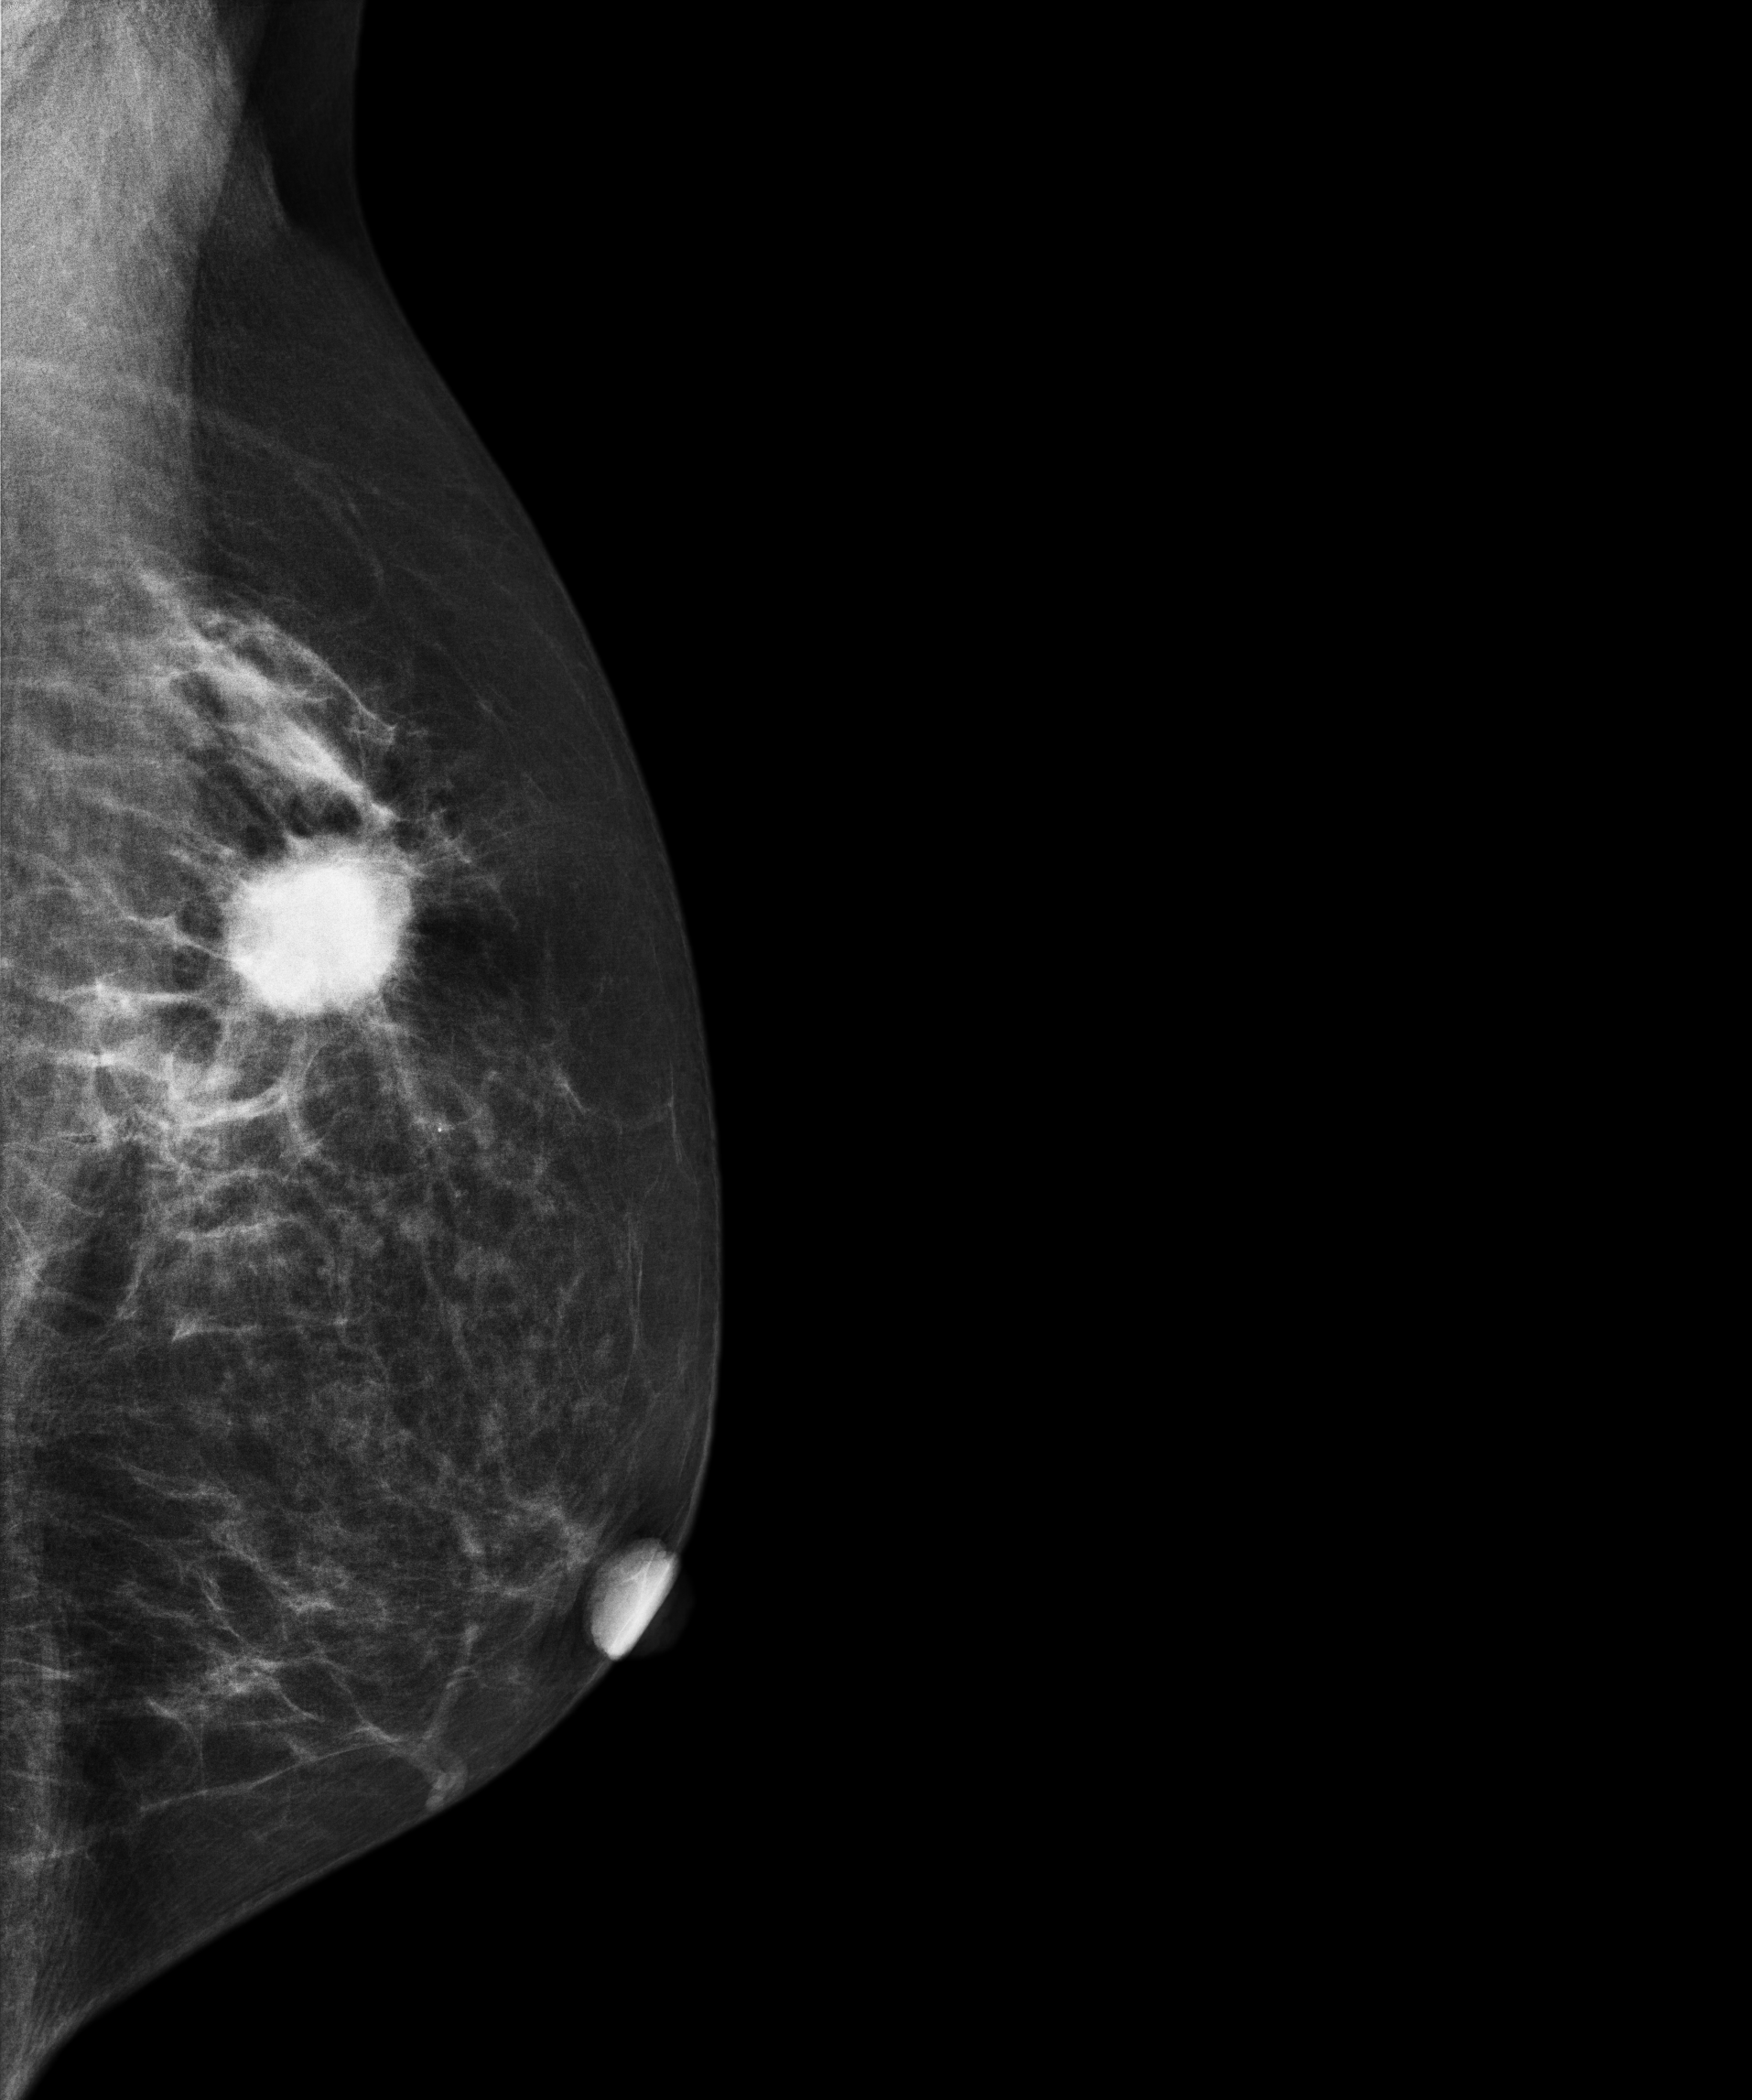
Left-breast mammogram, medio-lateral oblique. 59-year-old patient.
This breast has a mass, pathology-confirmed malignant. Molecular subtype: luminal A.